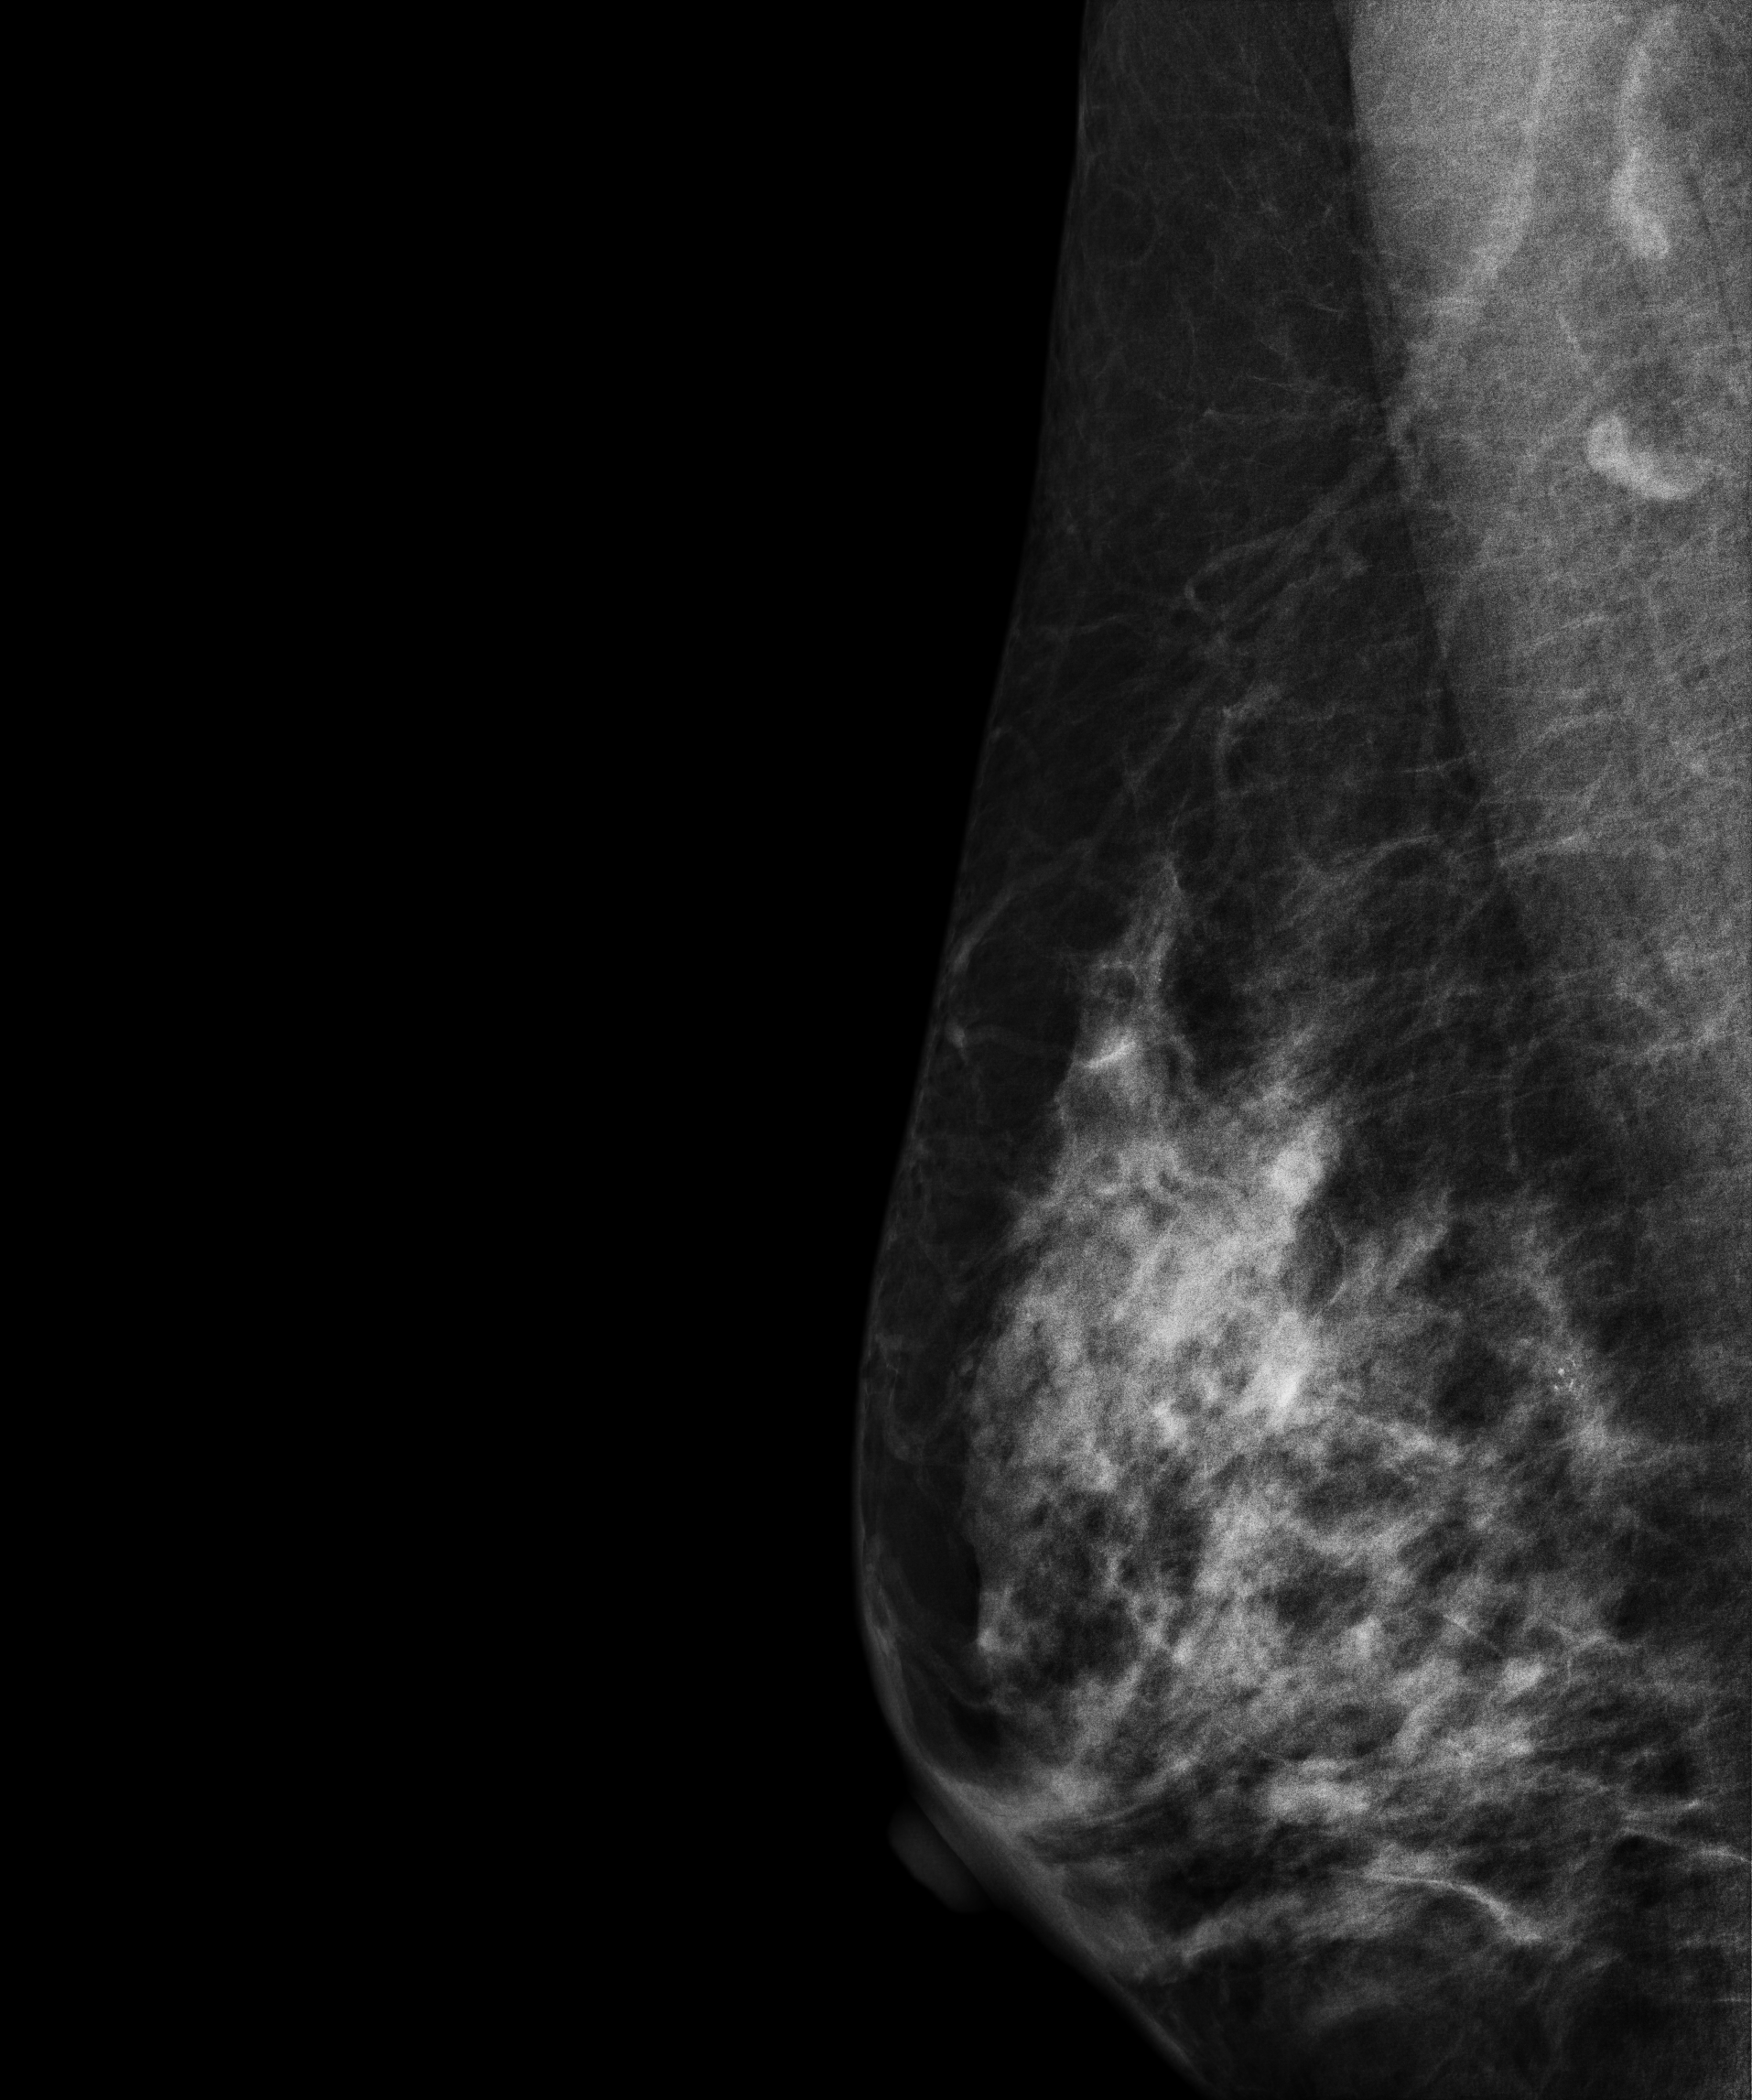
Medio-lateral oblique mammogram of the right breast. 40 y/o patient.
This breast has calcifications, pathology-confirmed malignant.